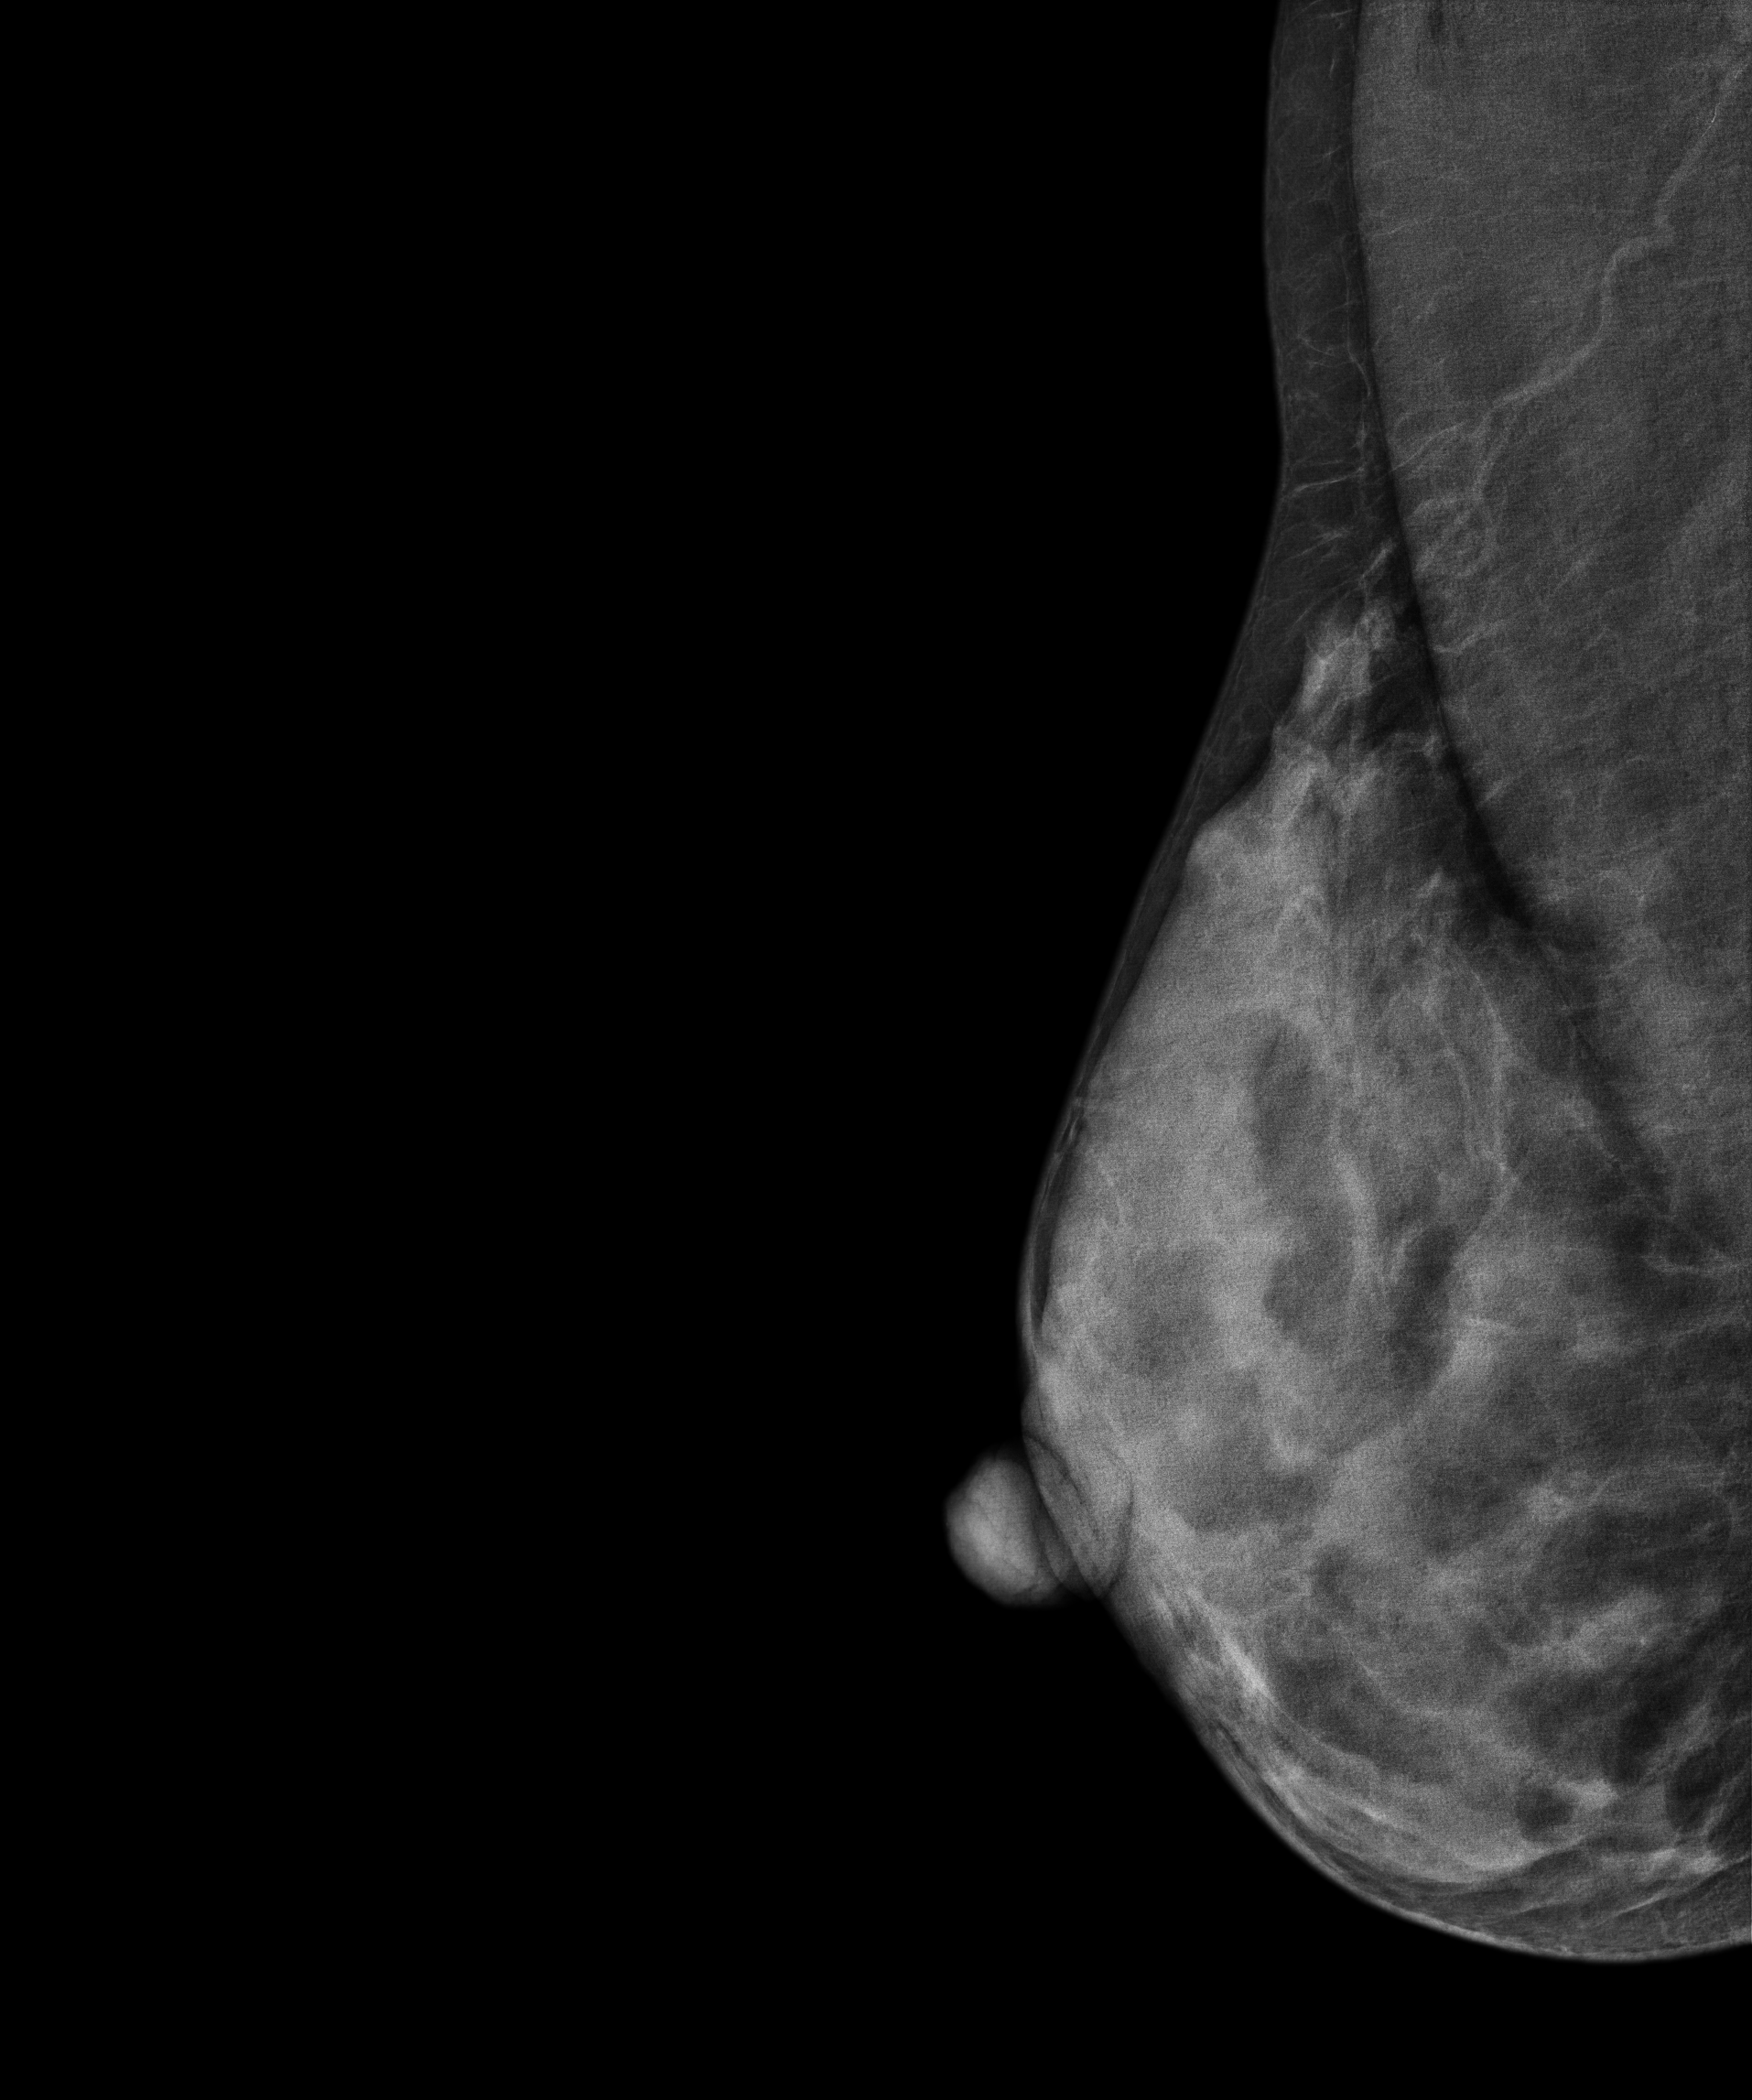
Mammogram, right breast, medio-lateral oblique view. 50 y/o patient.
Contralateral breast — no documented abnormality on this side.